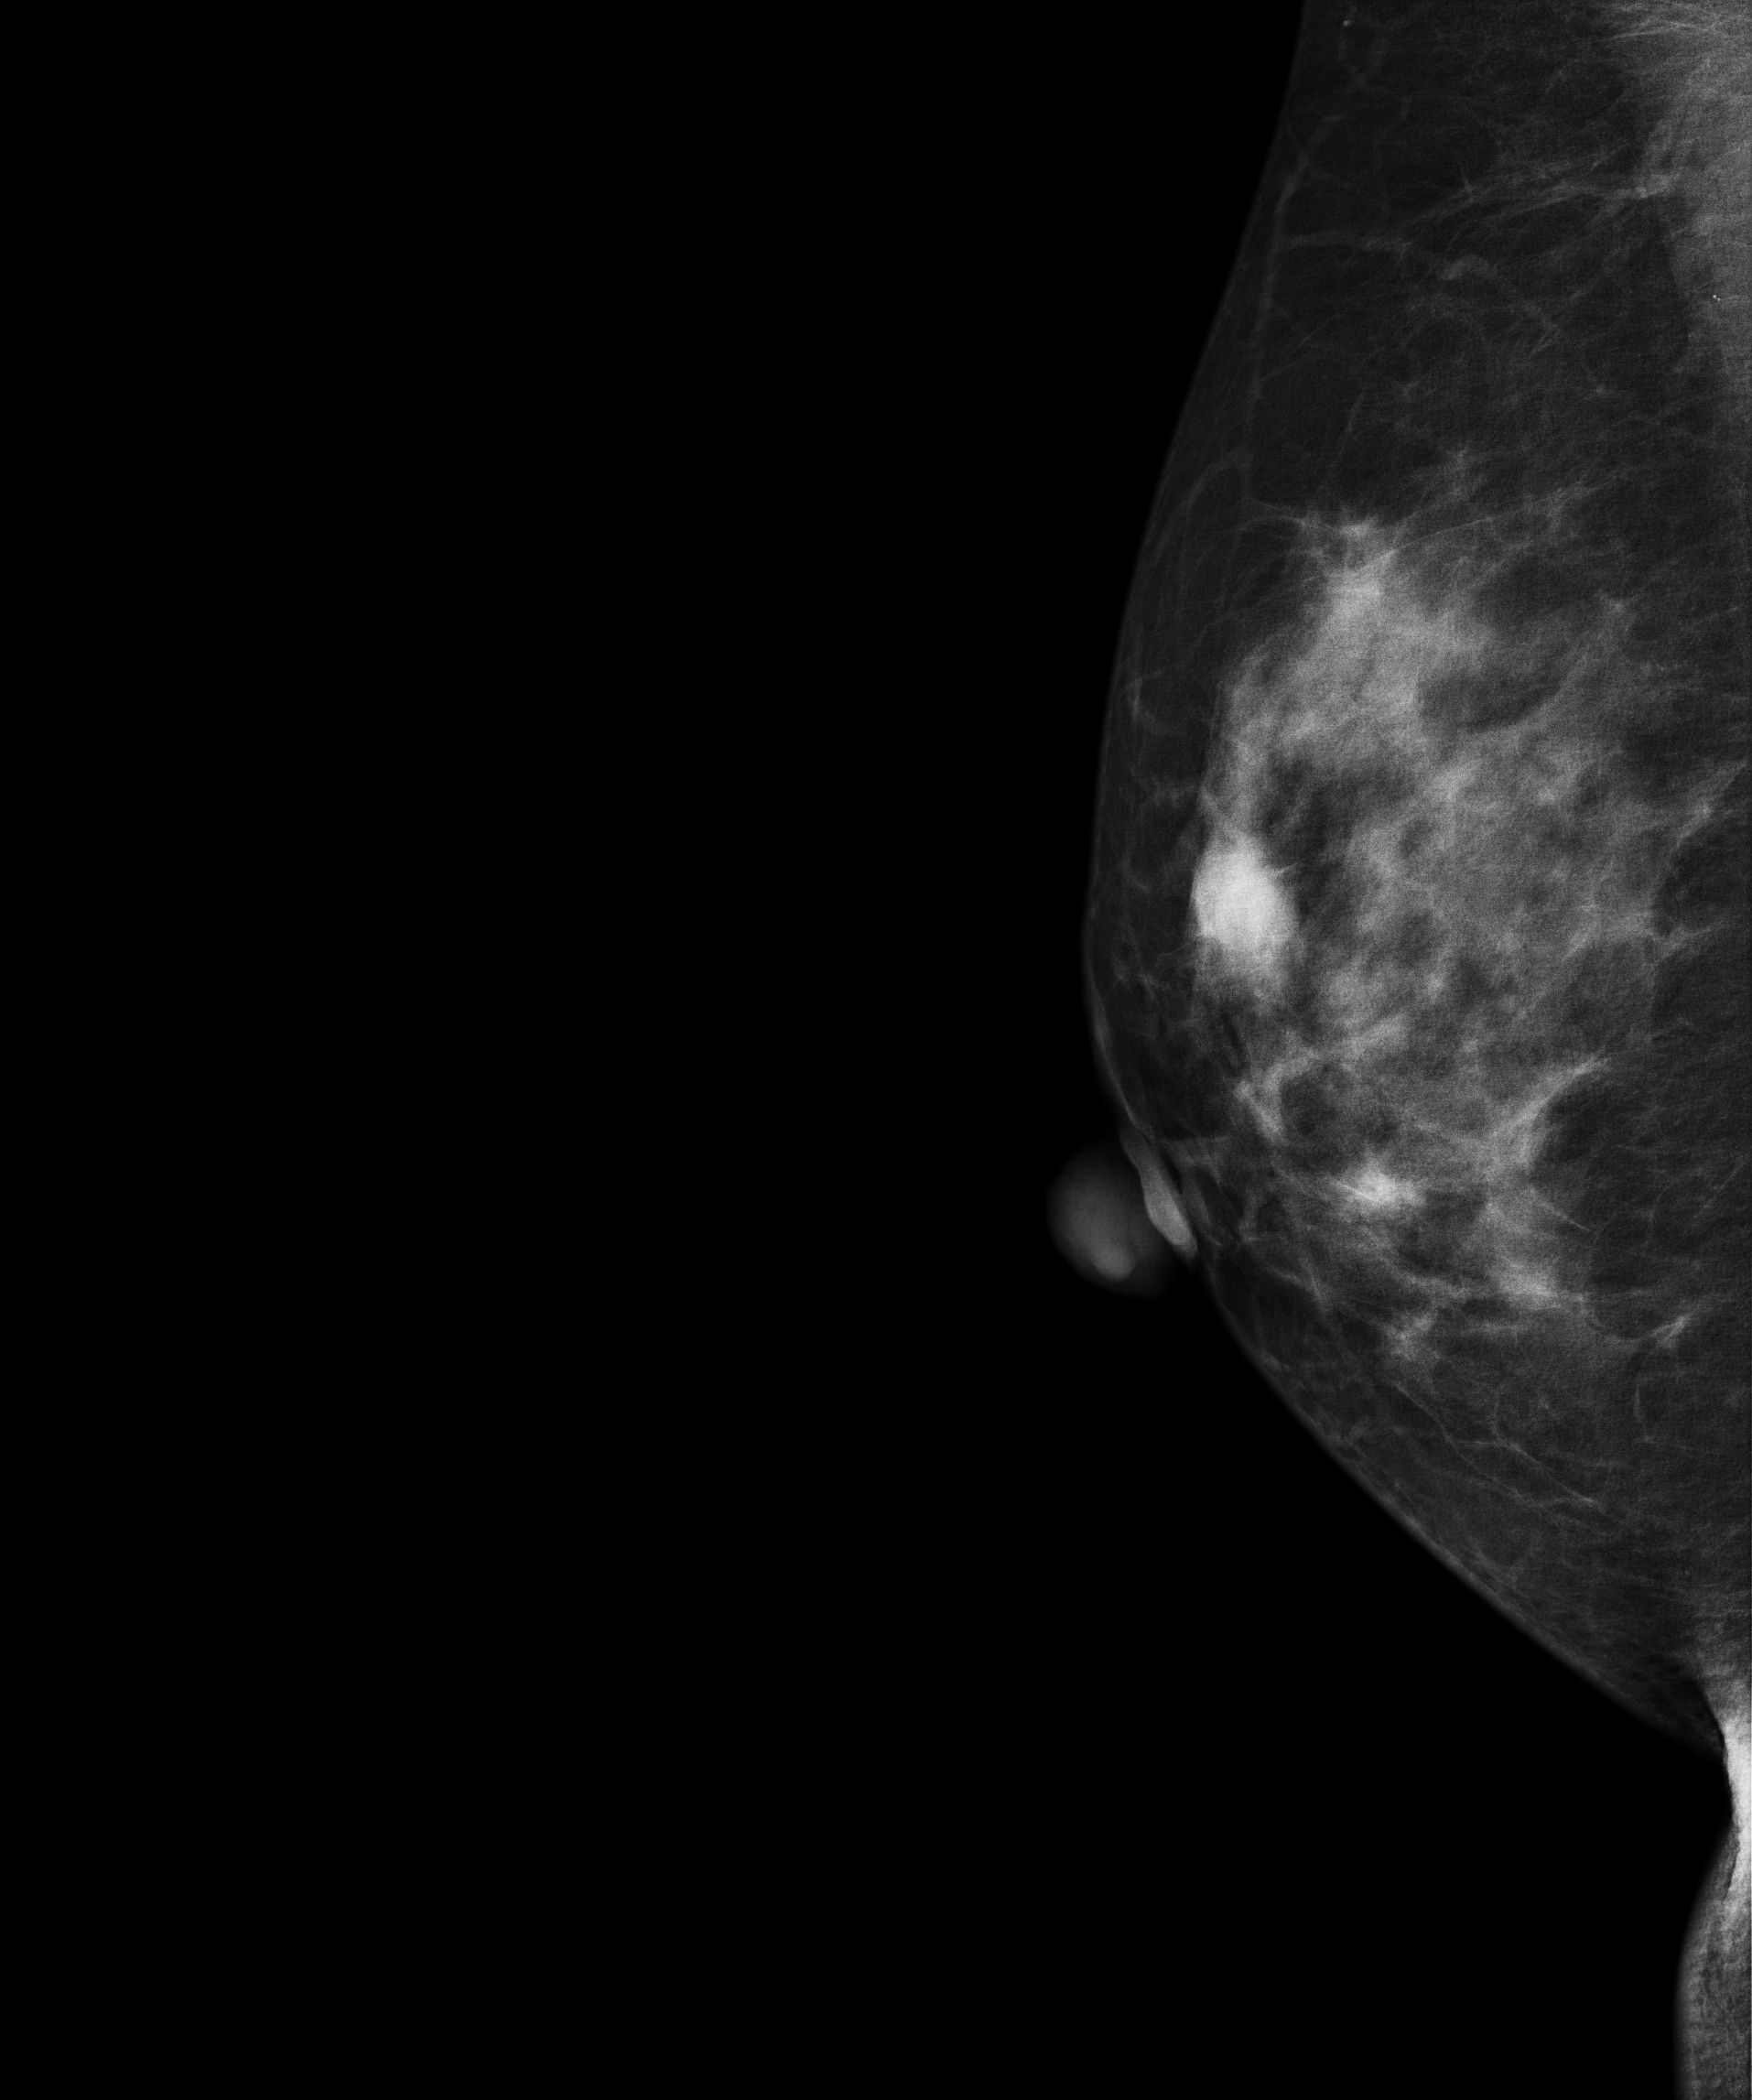
Mammogram — right MLO. Patient age 44.
This breast has a mass, biopsy-confirmed malignant. Molecular subtype: luminal B.